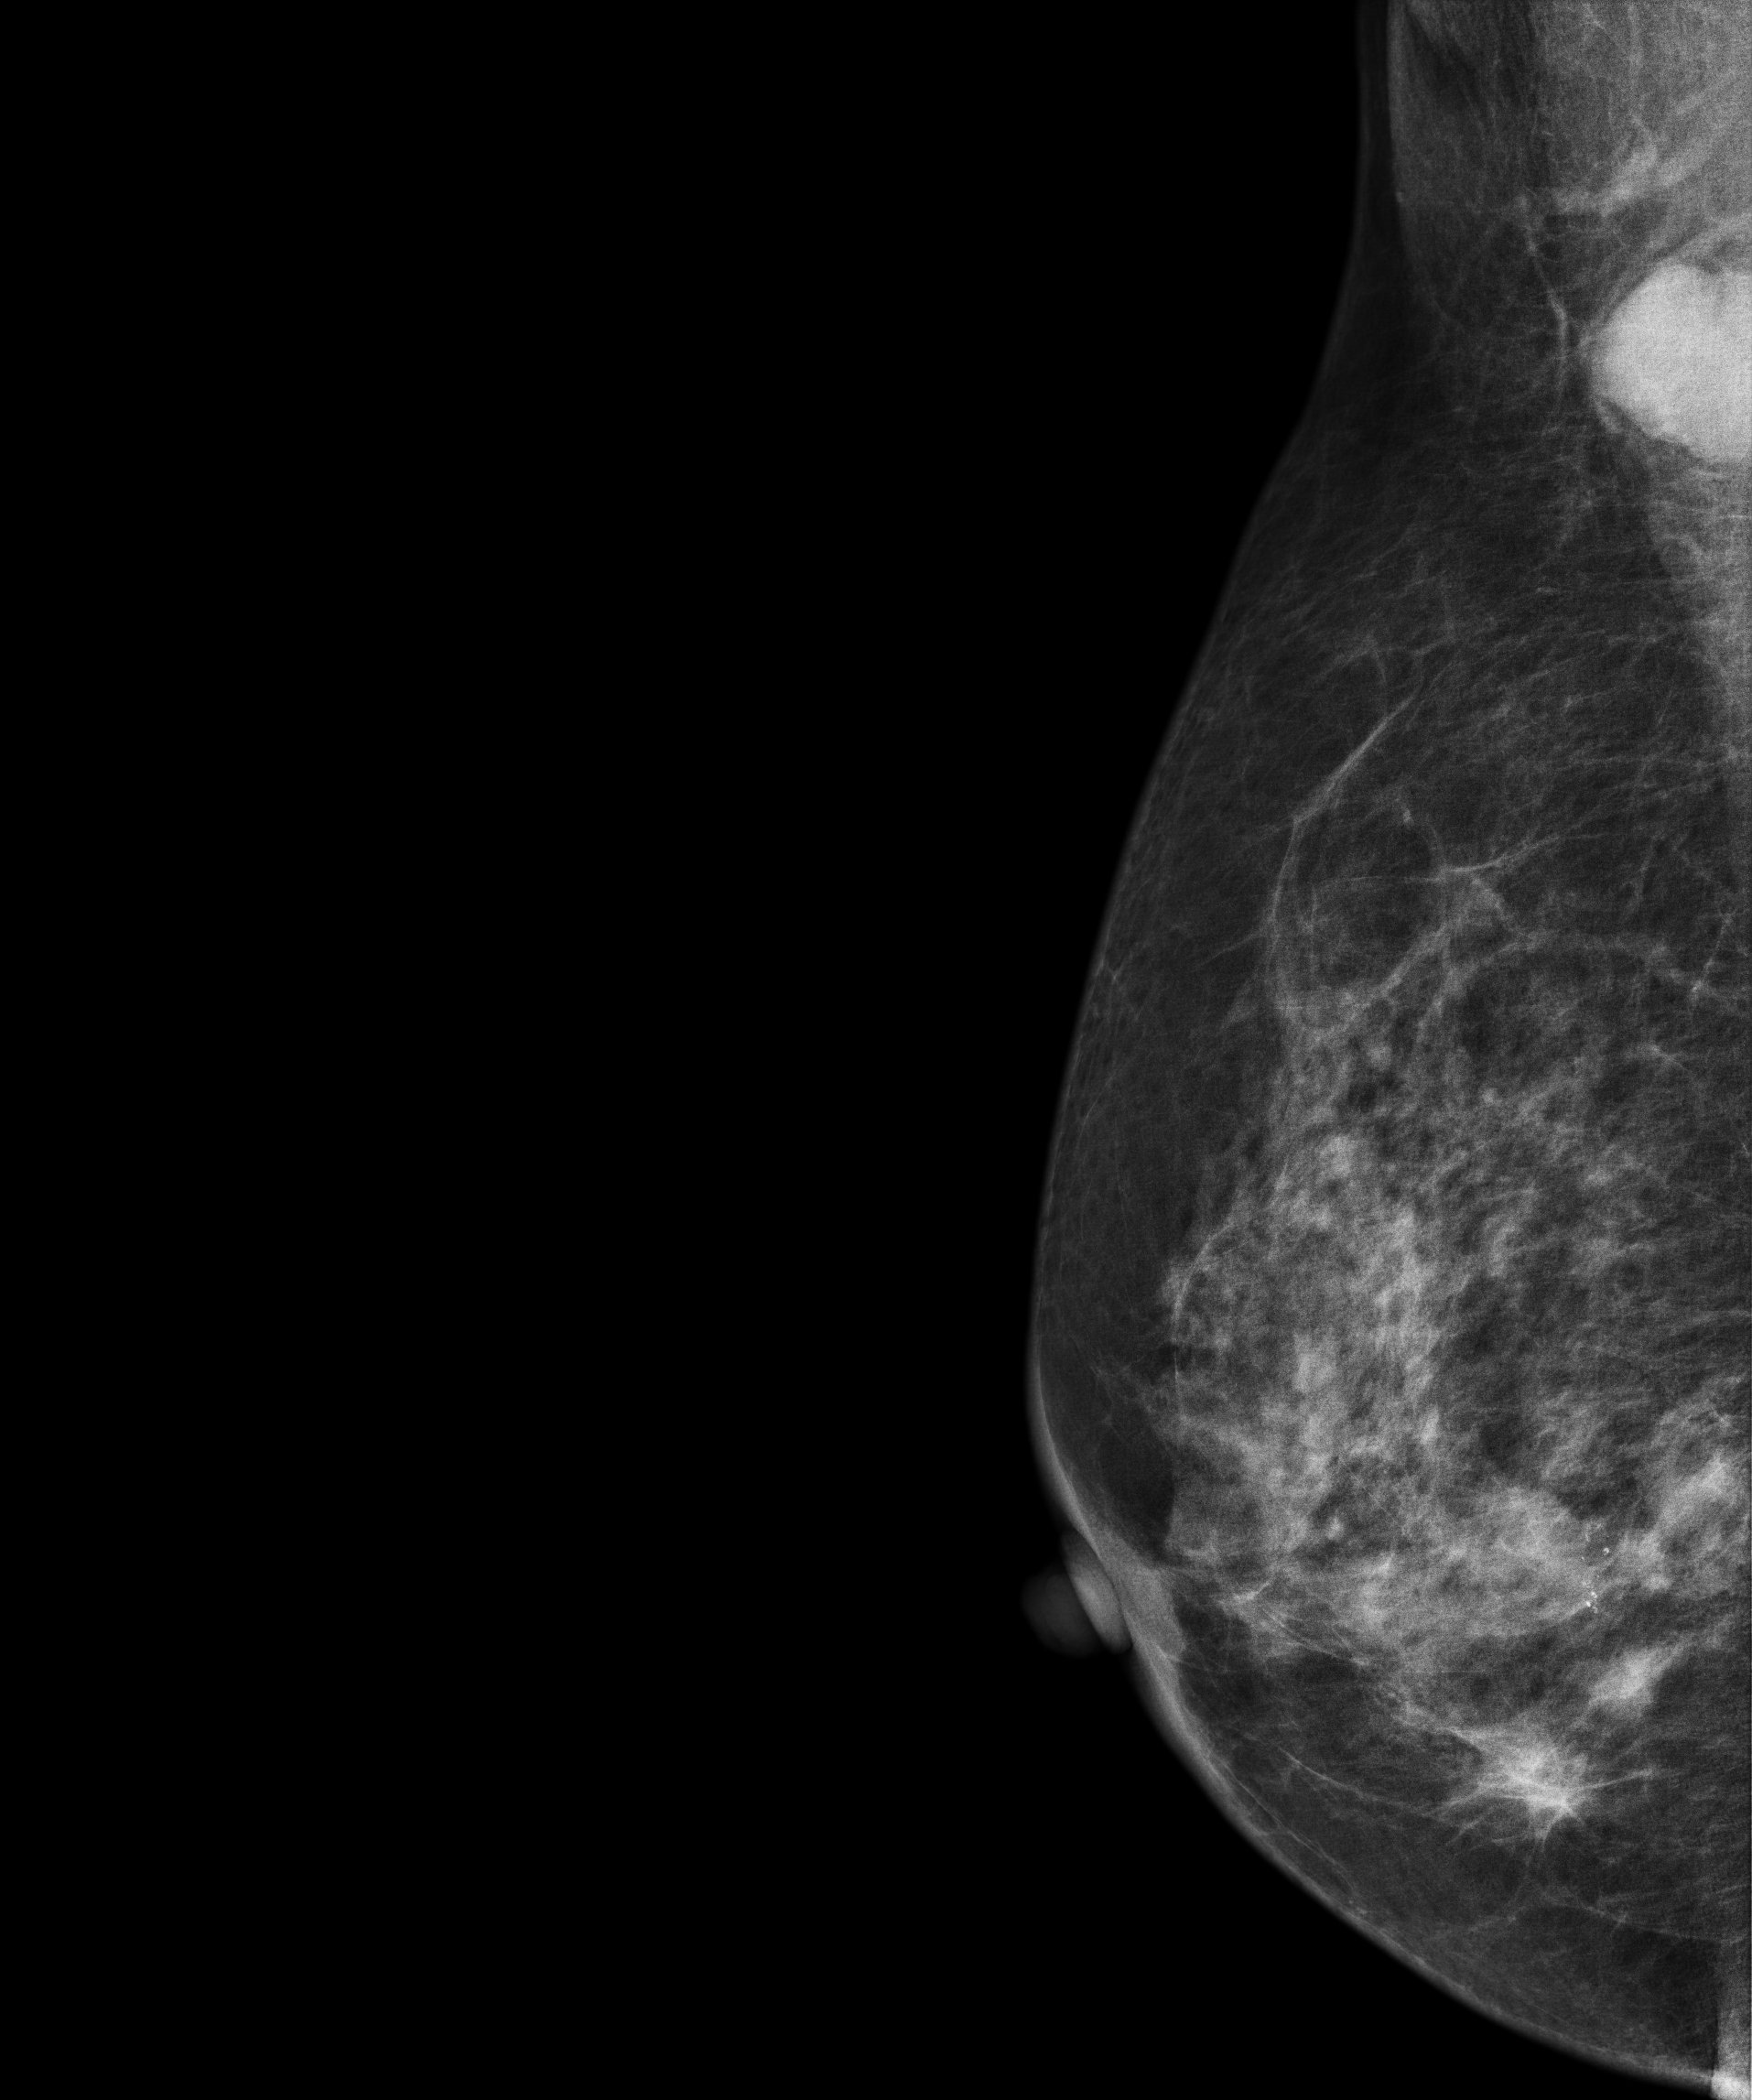
Mammogram, right breast, MLO view. Patient age 56.
This breast has a mass and calcifications, pathology-confirmed malignant.